Mammogram, left breast, CC view. 52 y/o patient.
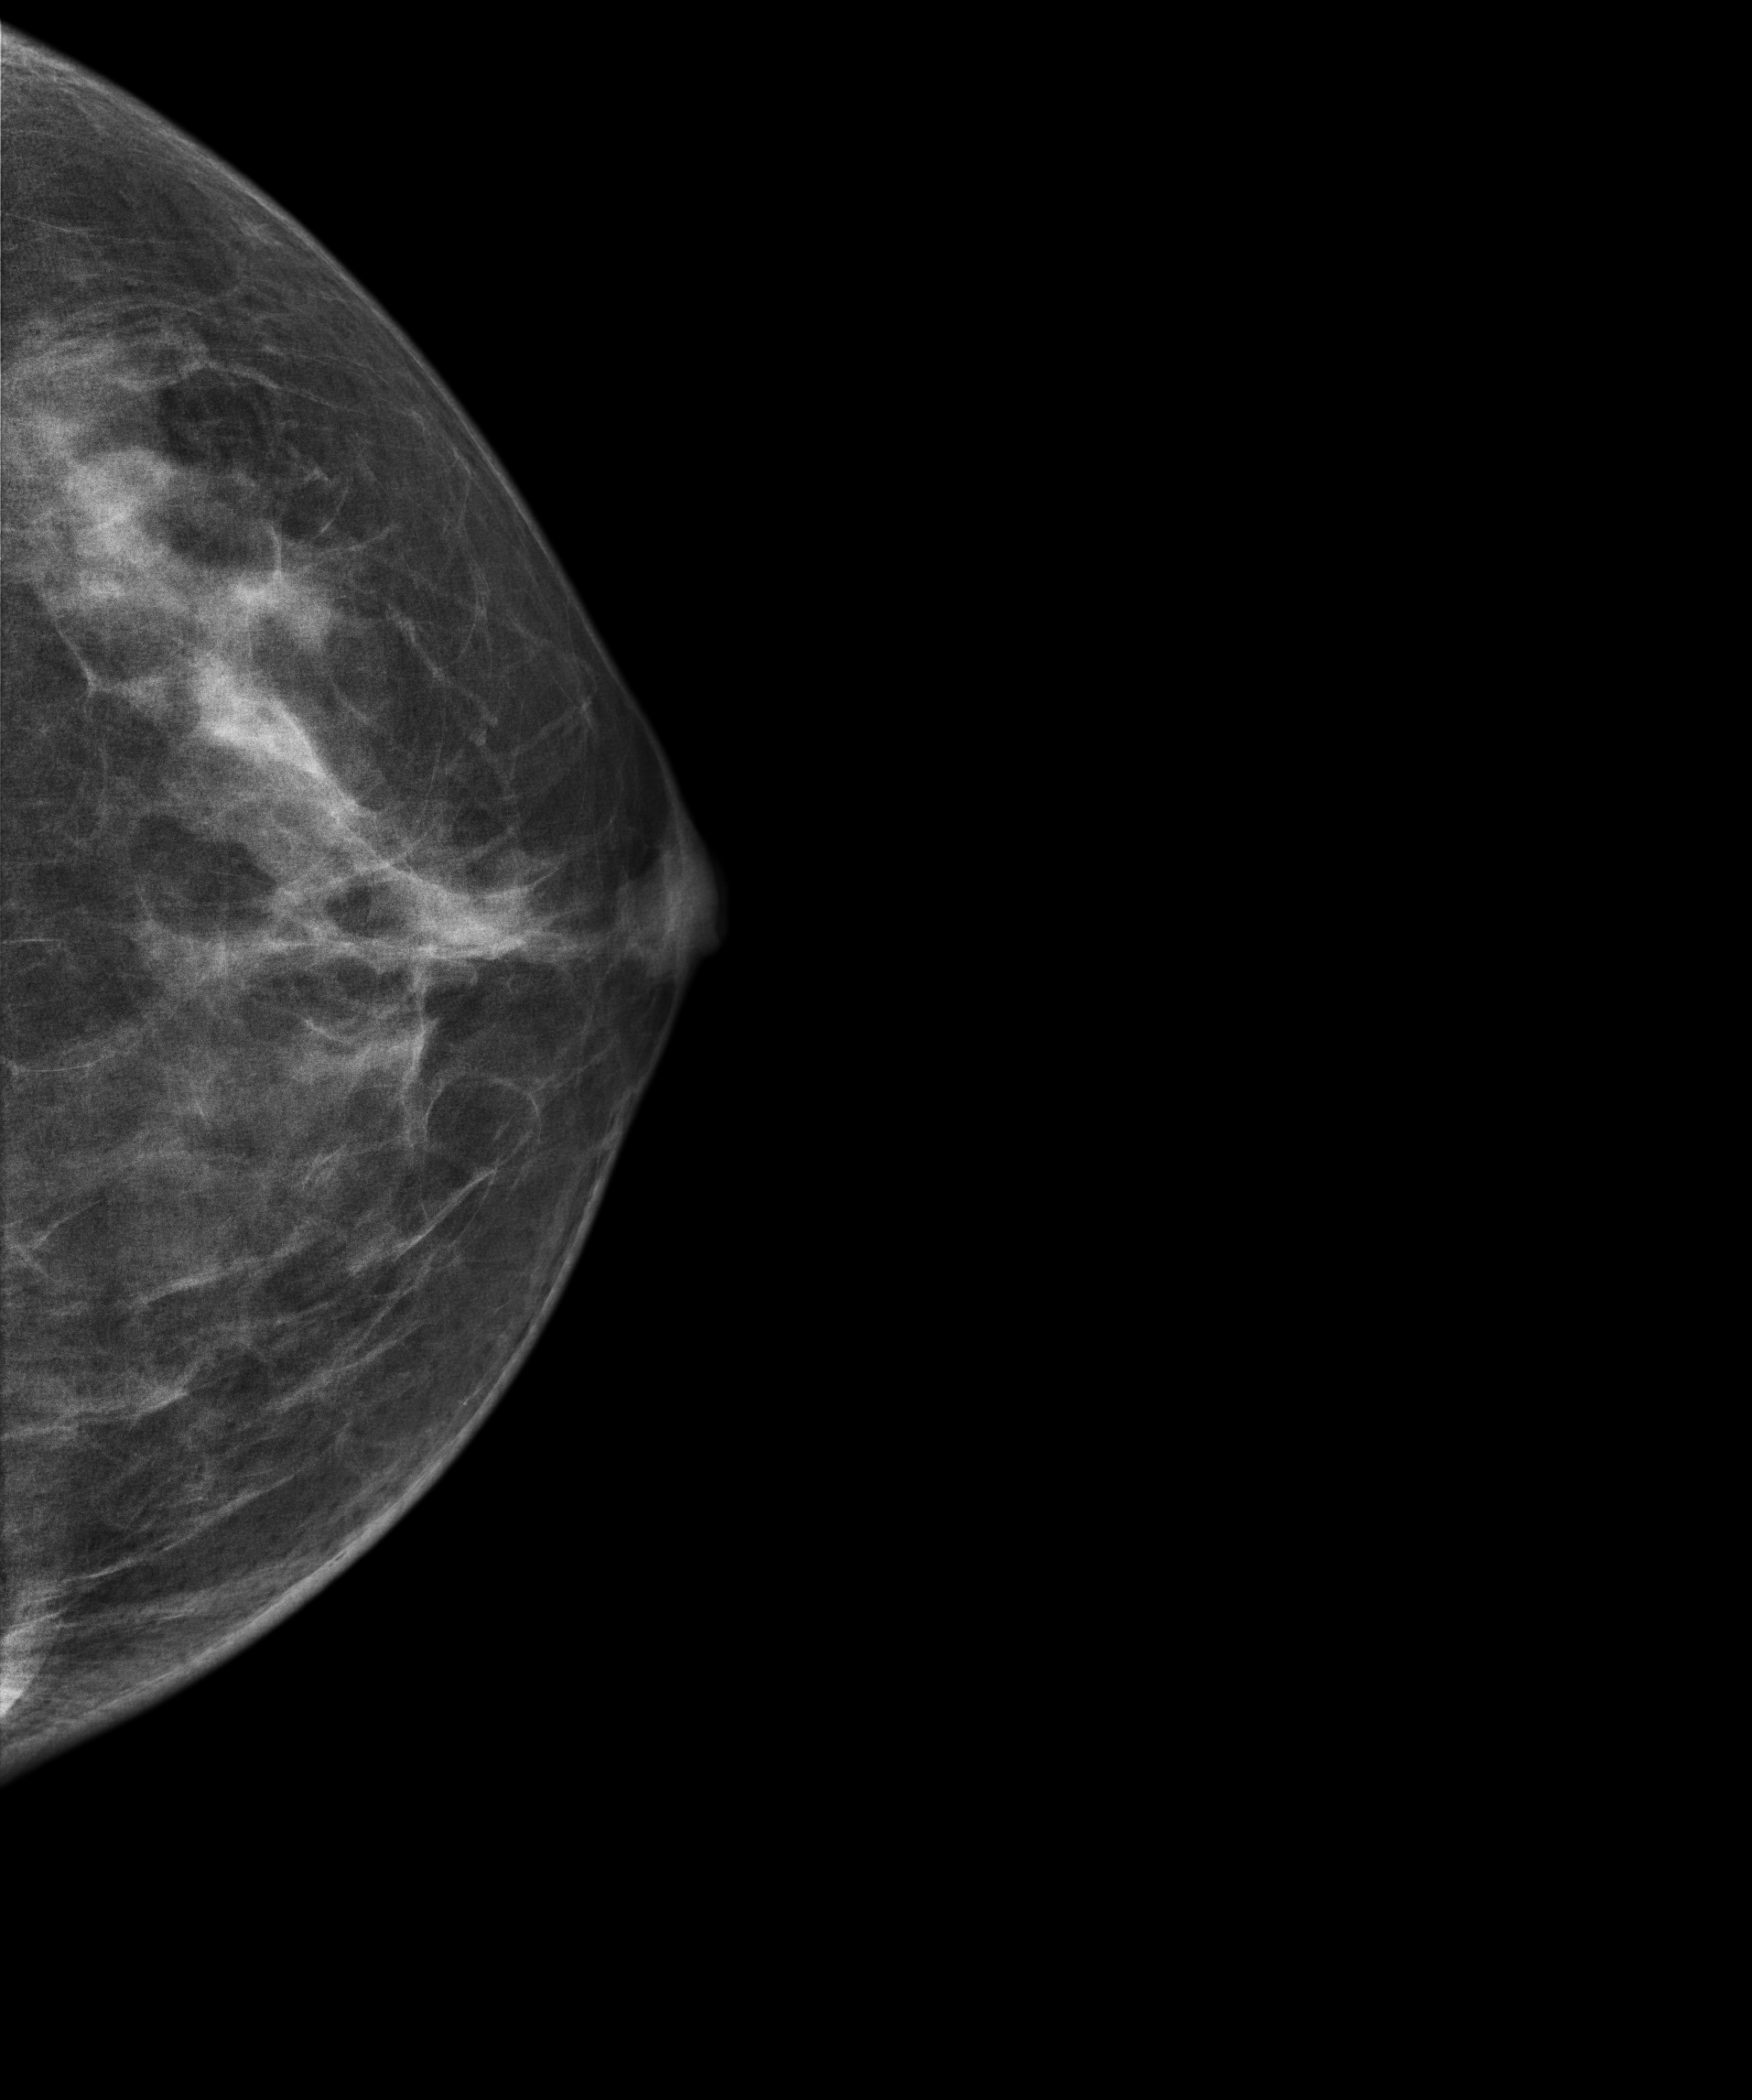
Contralateral breast — no documented abnormality on this side.